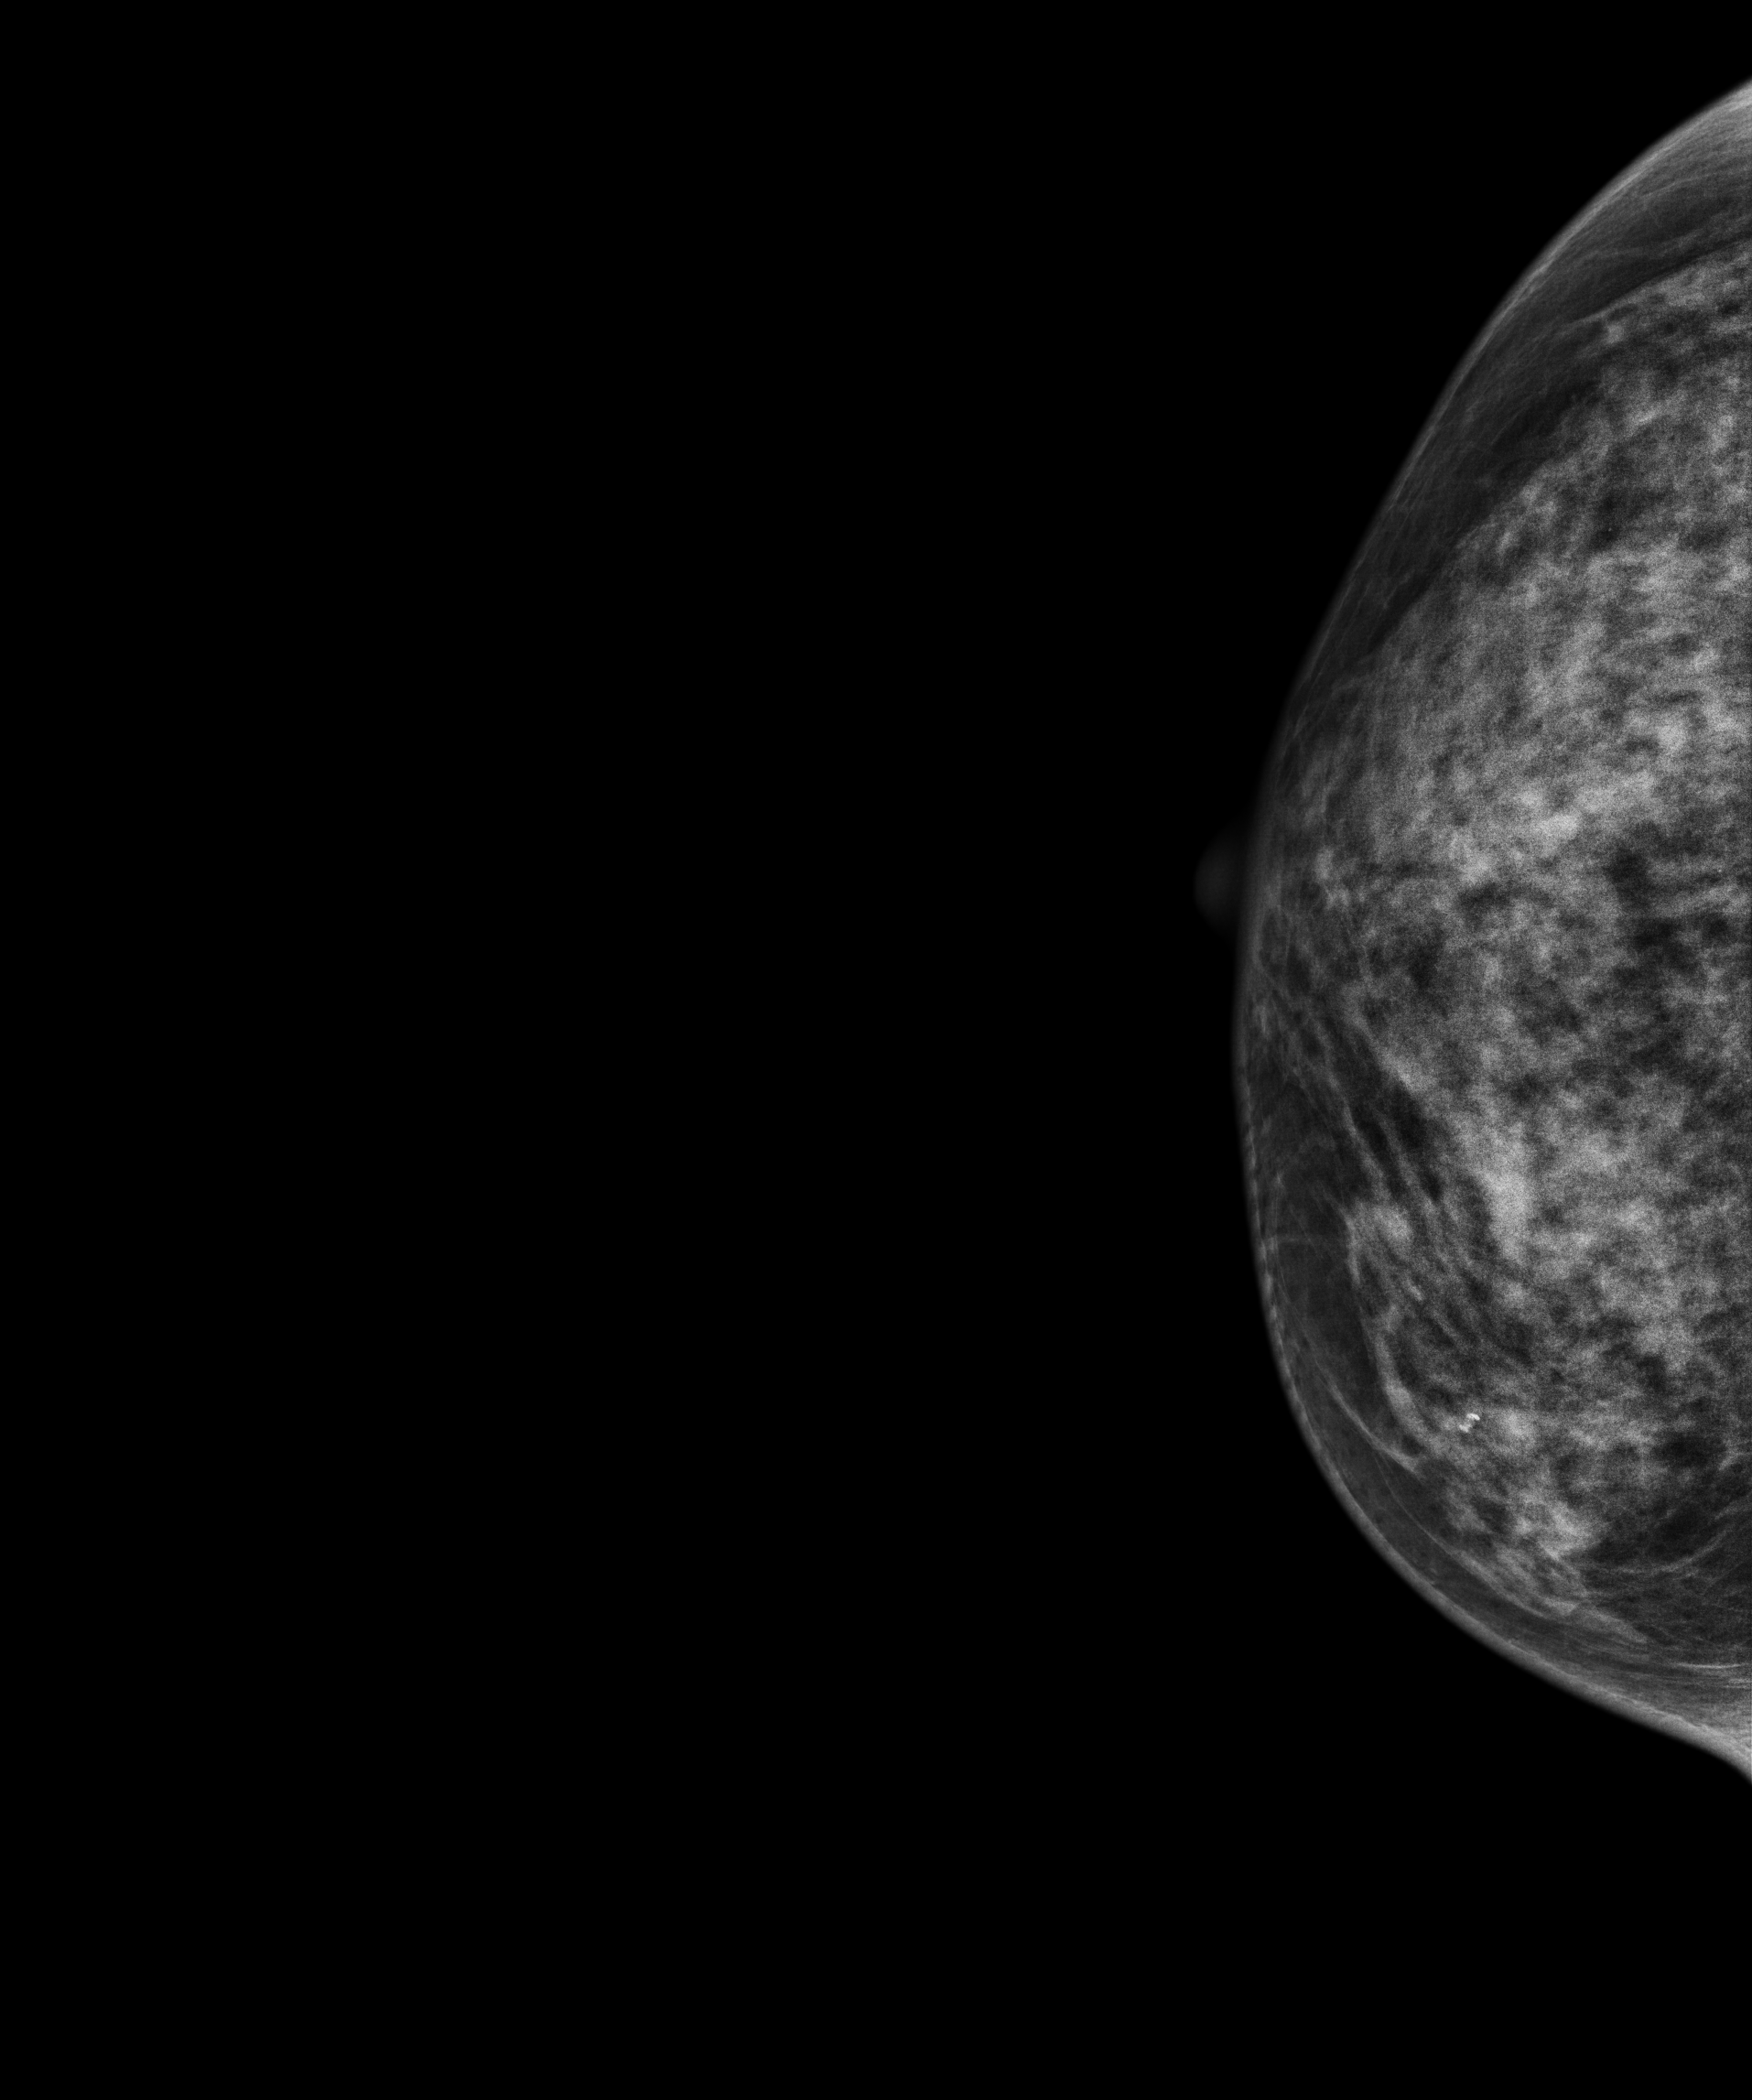
Digital mammography. Right breast, cranio-caudal projection. Patient age 53.
Contralateral breast — no documented abnormality on this side.